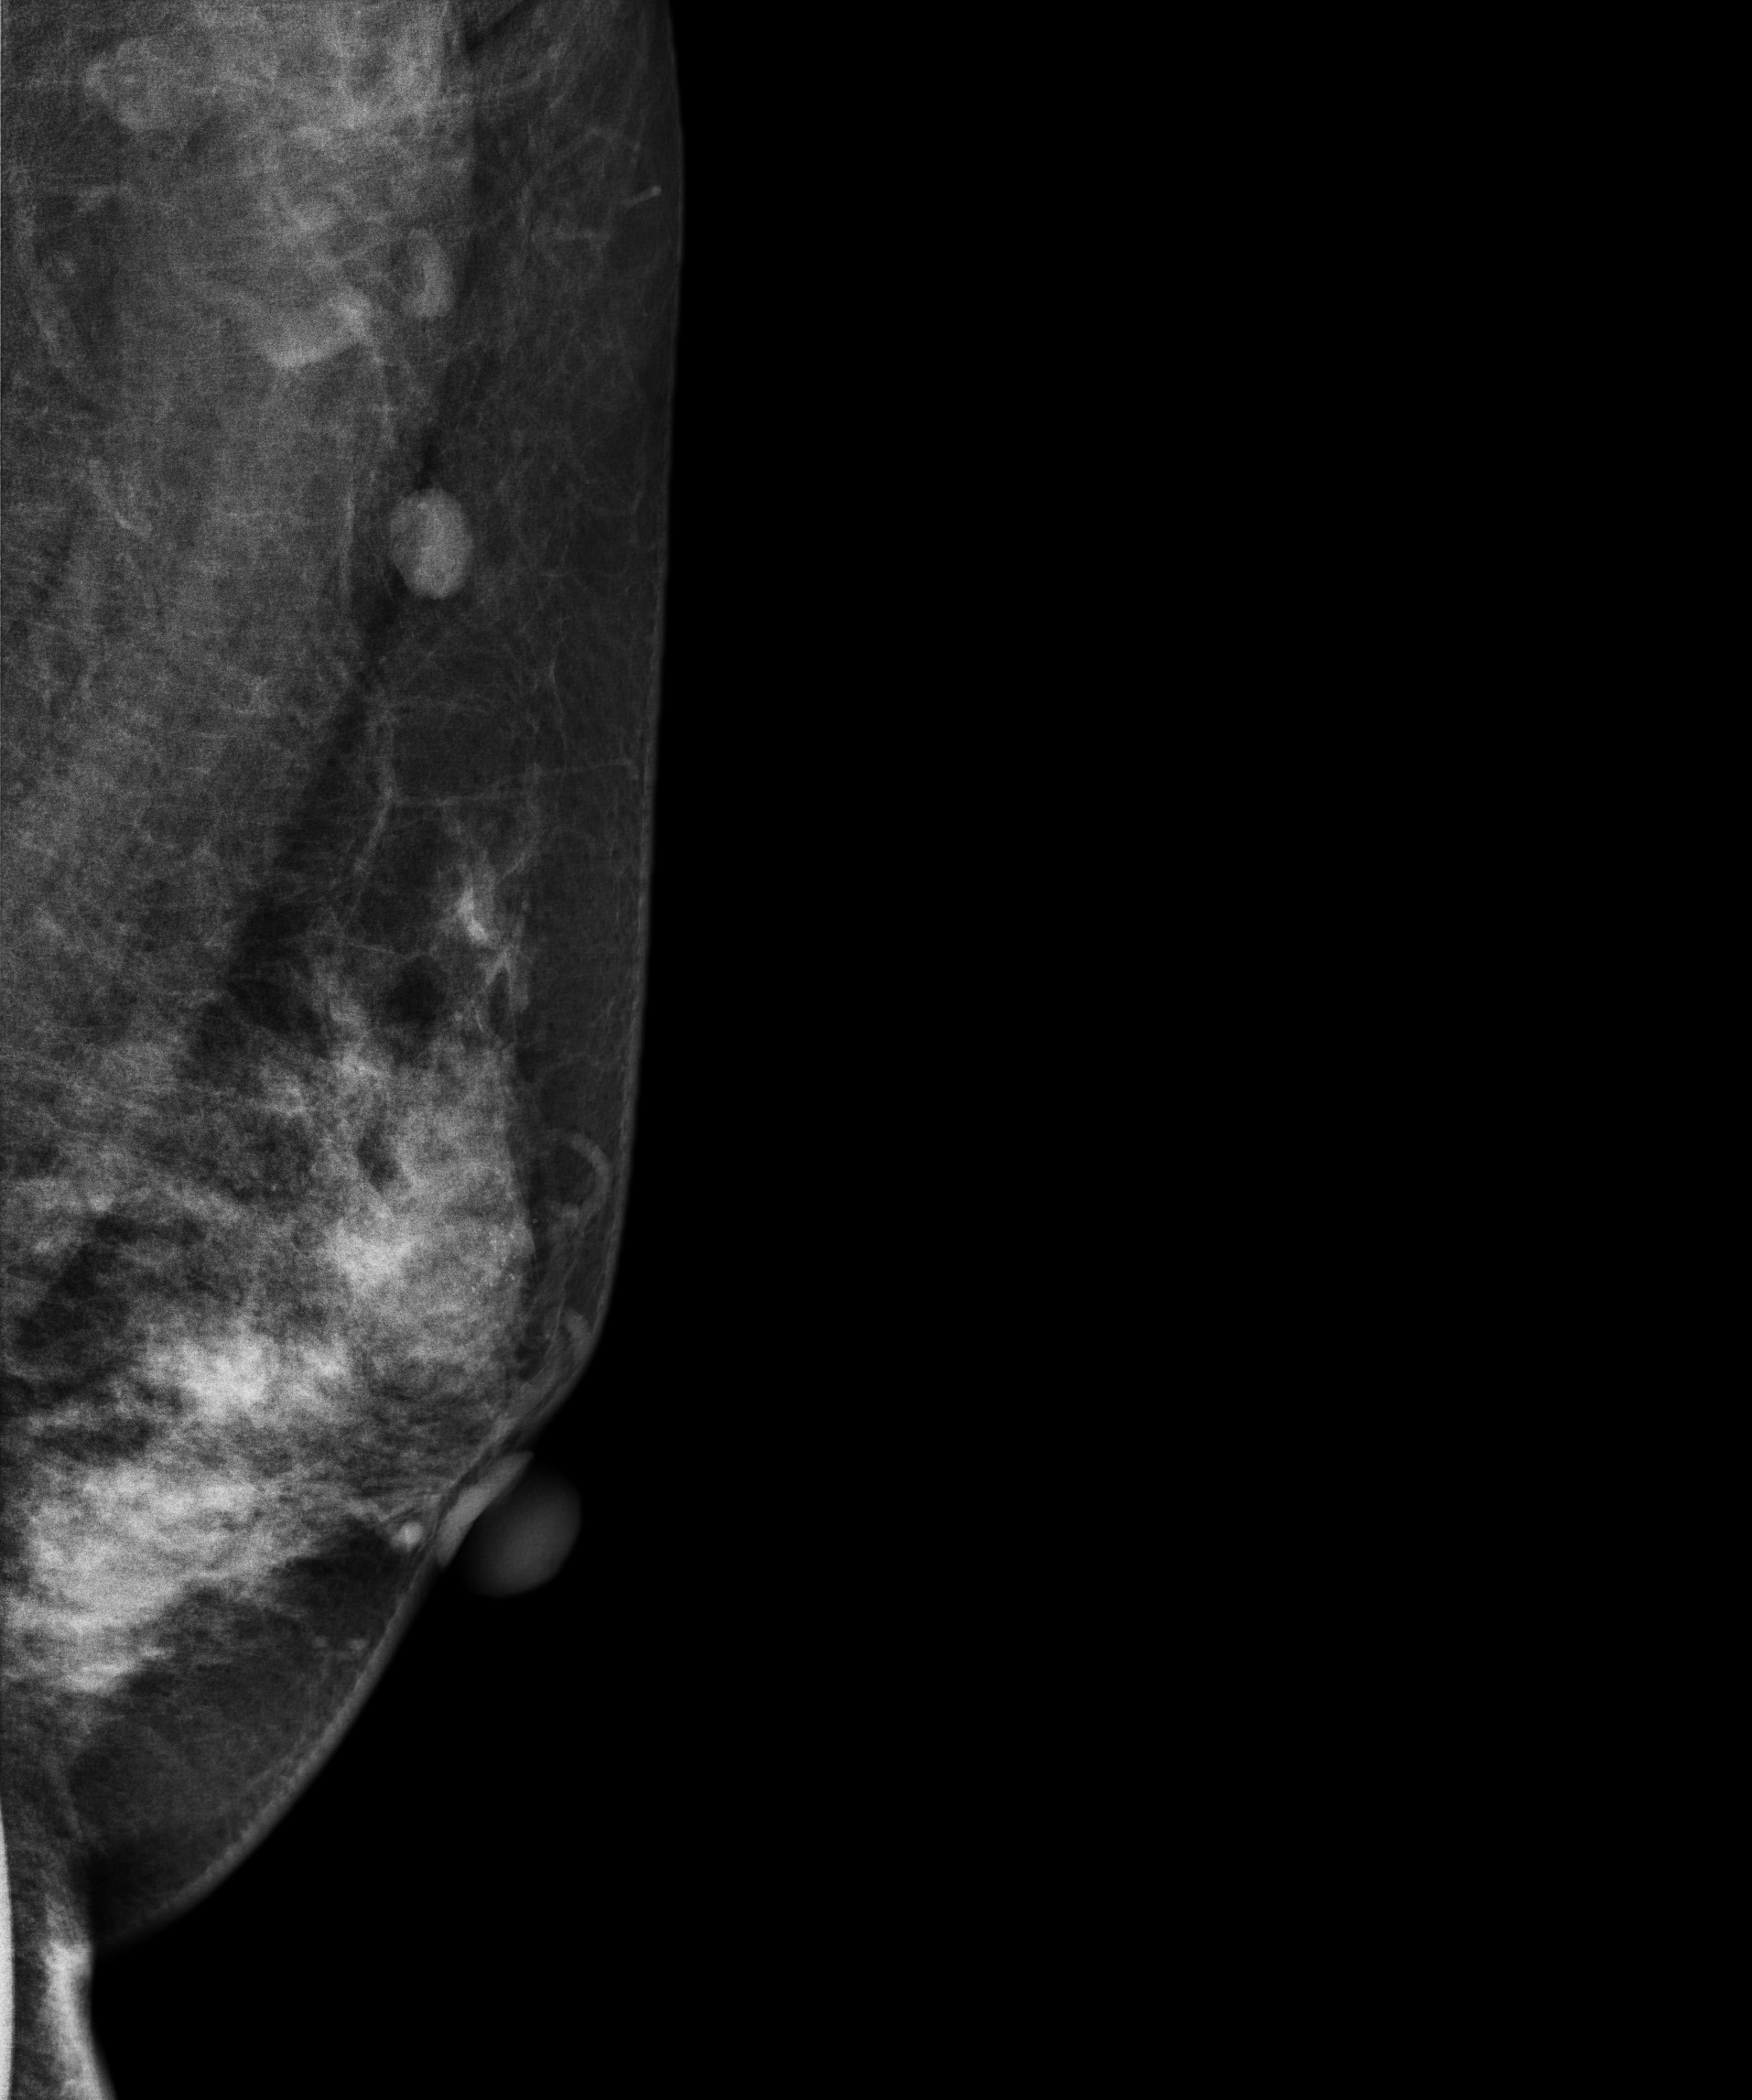
Mammogram — left medio-lateral oblique. 47-year-old patient.
This breast has calcifications, biopsy-proven malignant. Molecular subtype: HER2-enriched.